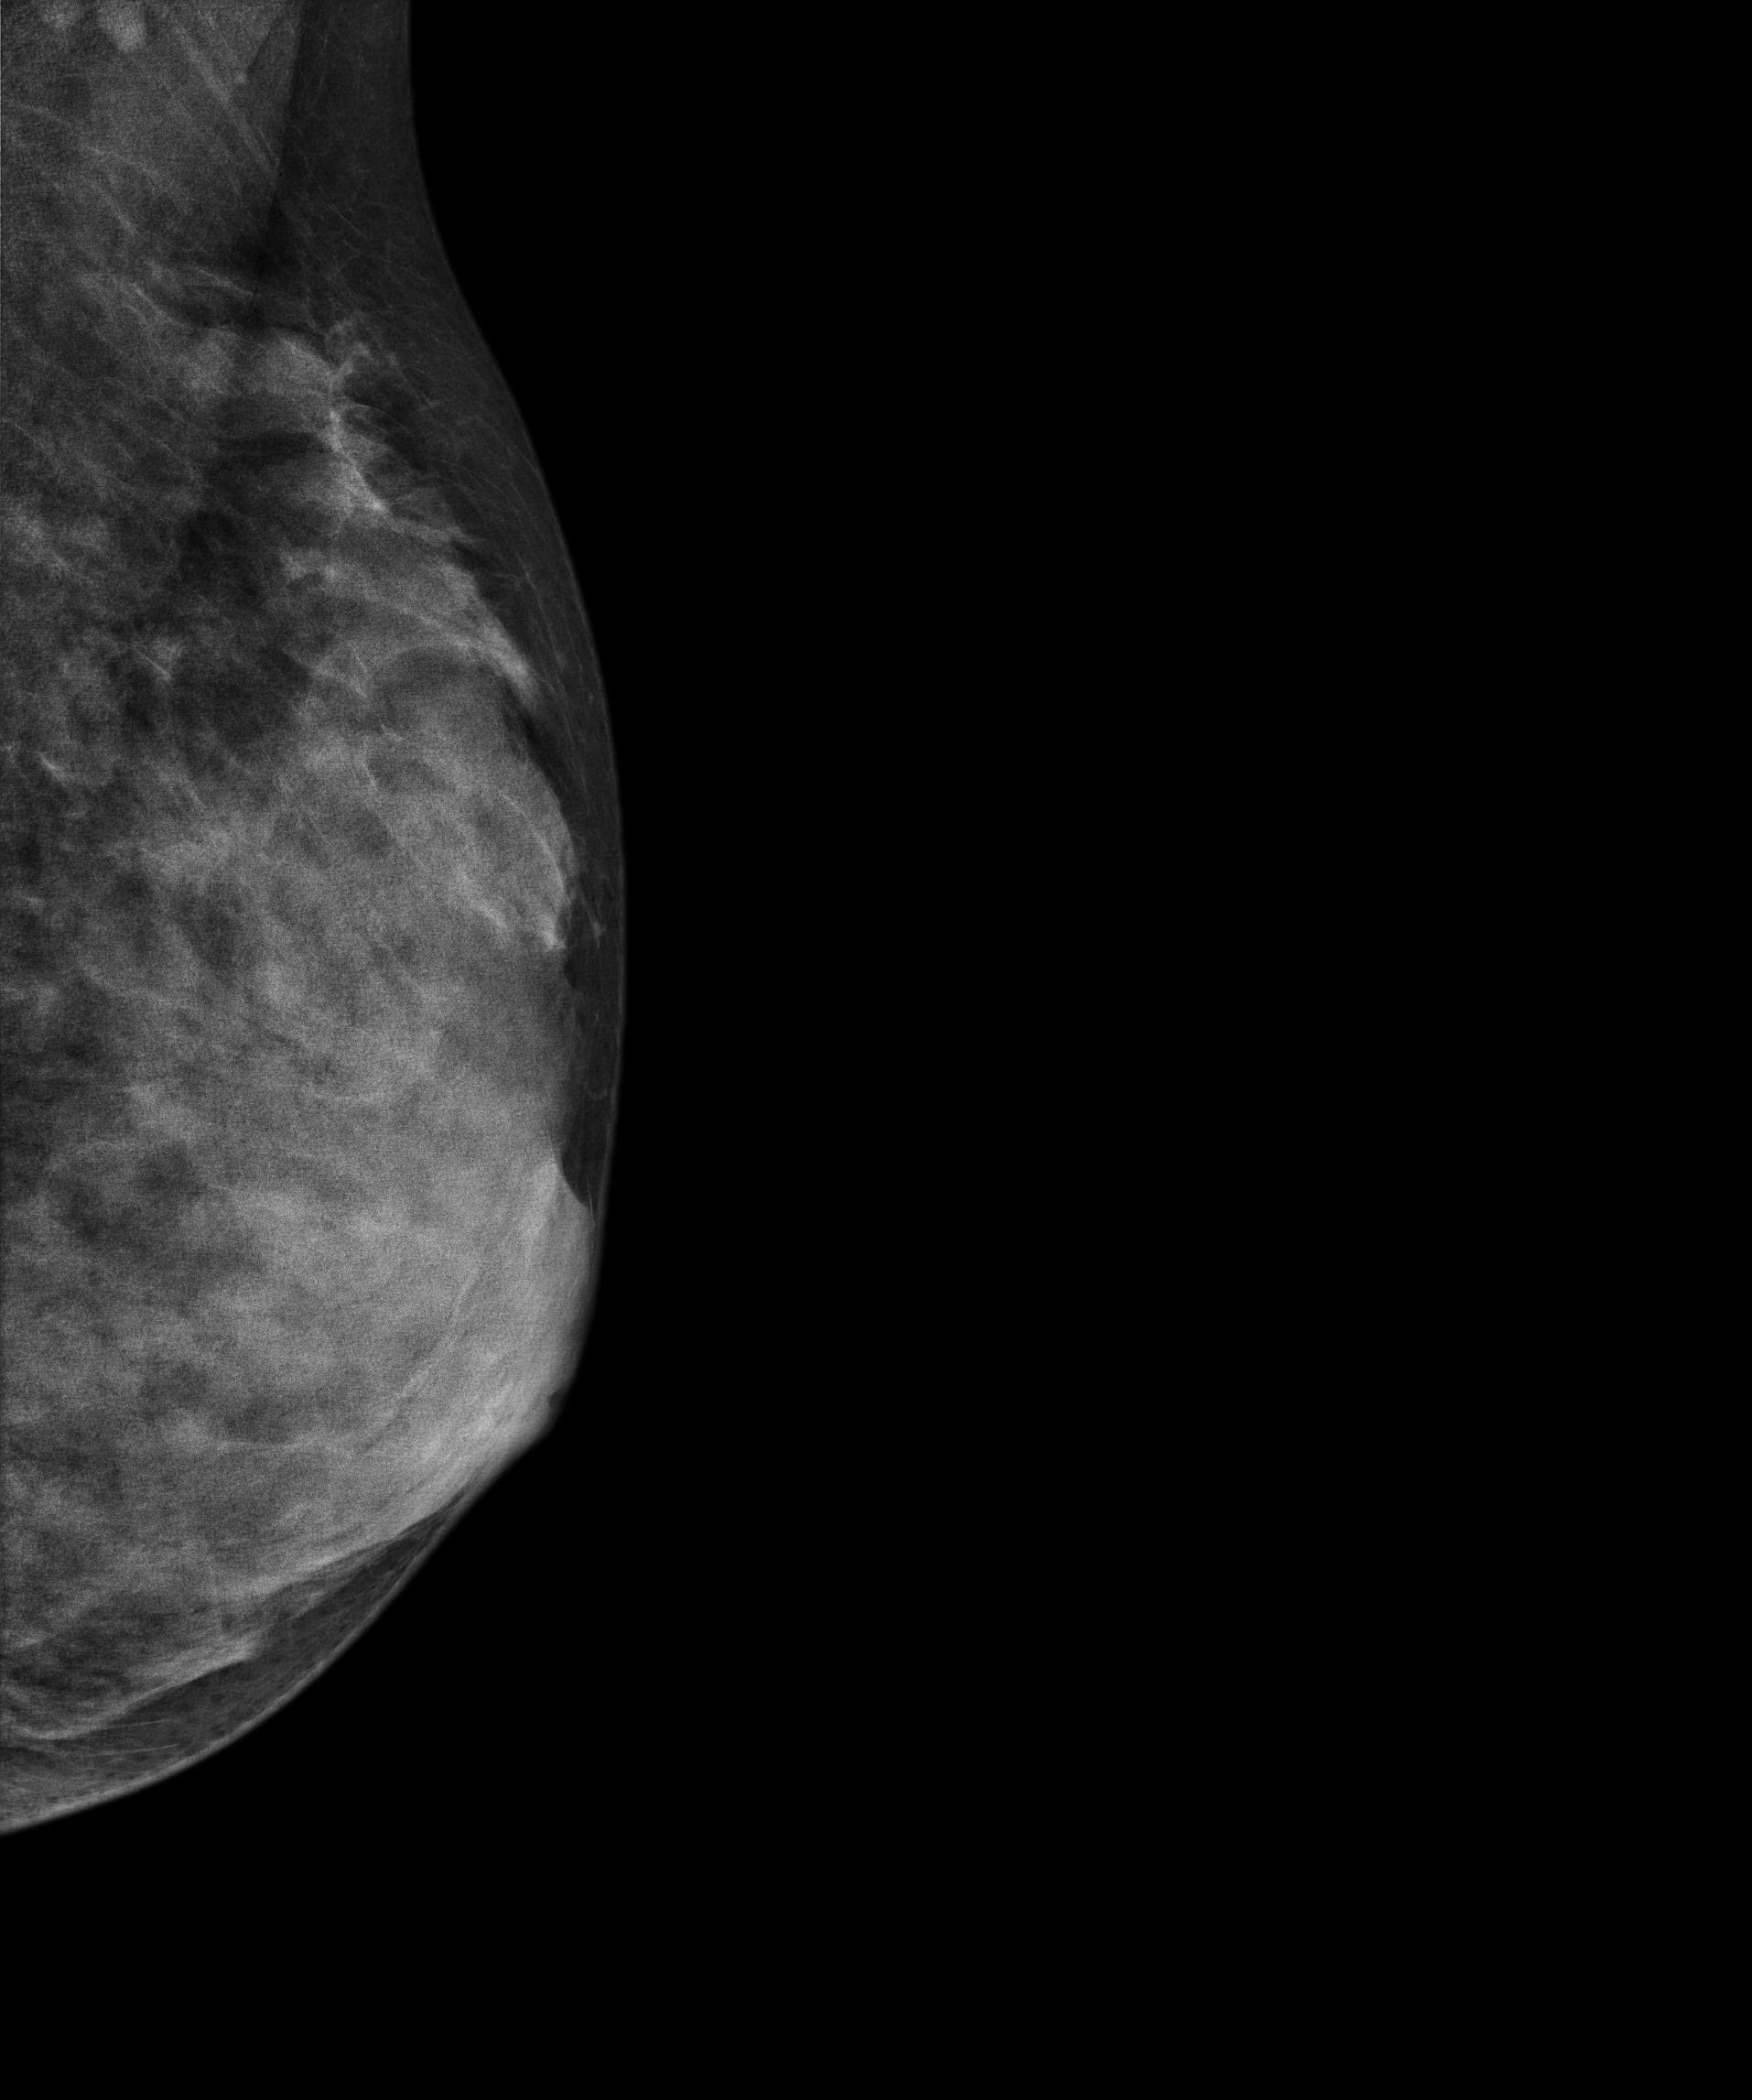
Mammogram — left MLO. 39-year-old patient.
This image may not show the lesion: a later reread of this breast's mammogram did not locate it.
This breast has a mass, pathology-confirmed benign.